Mammogram — right medio-lateral oblique. 74 y/o patient.
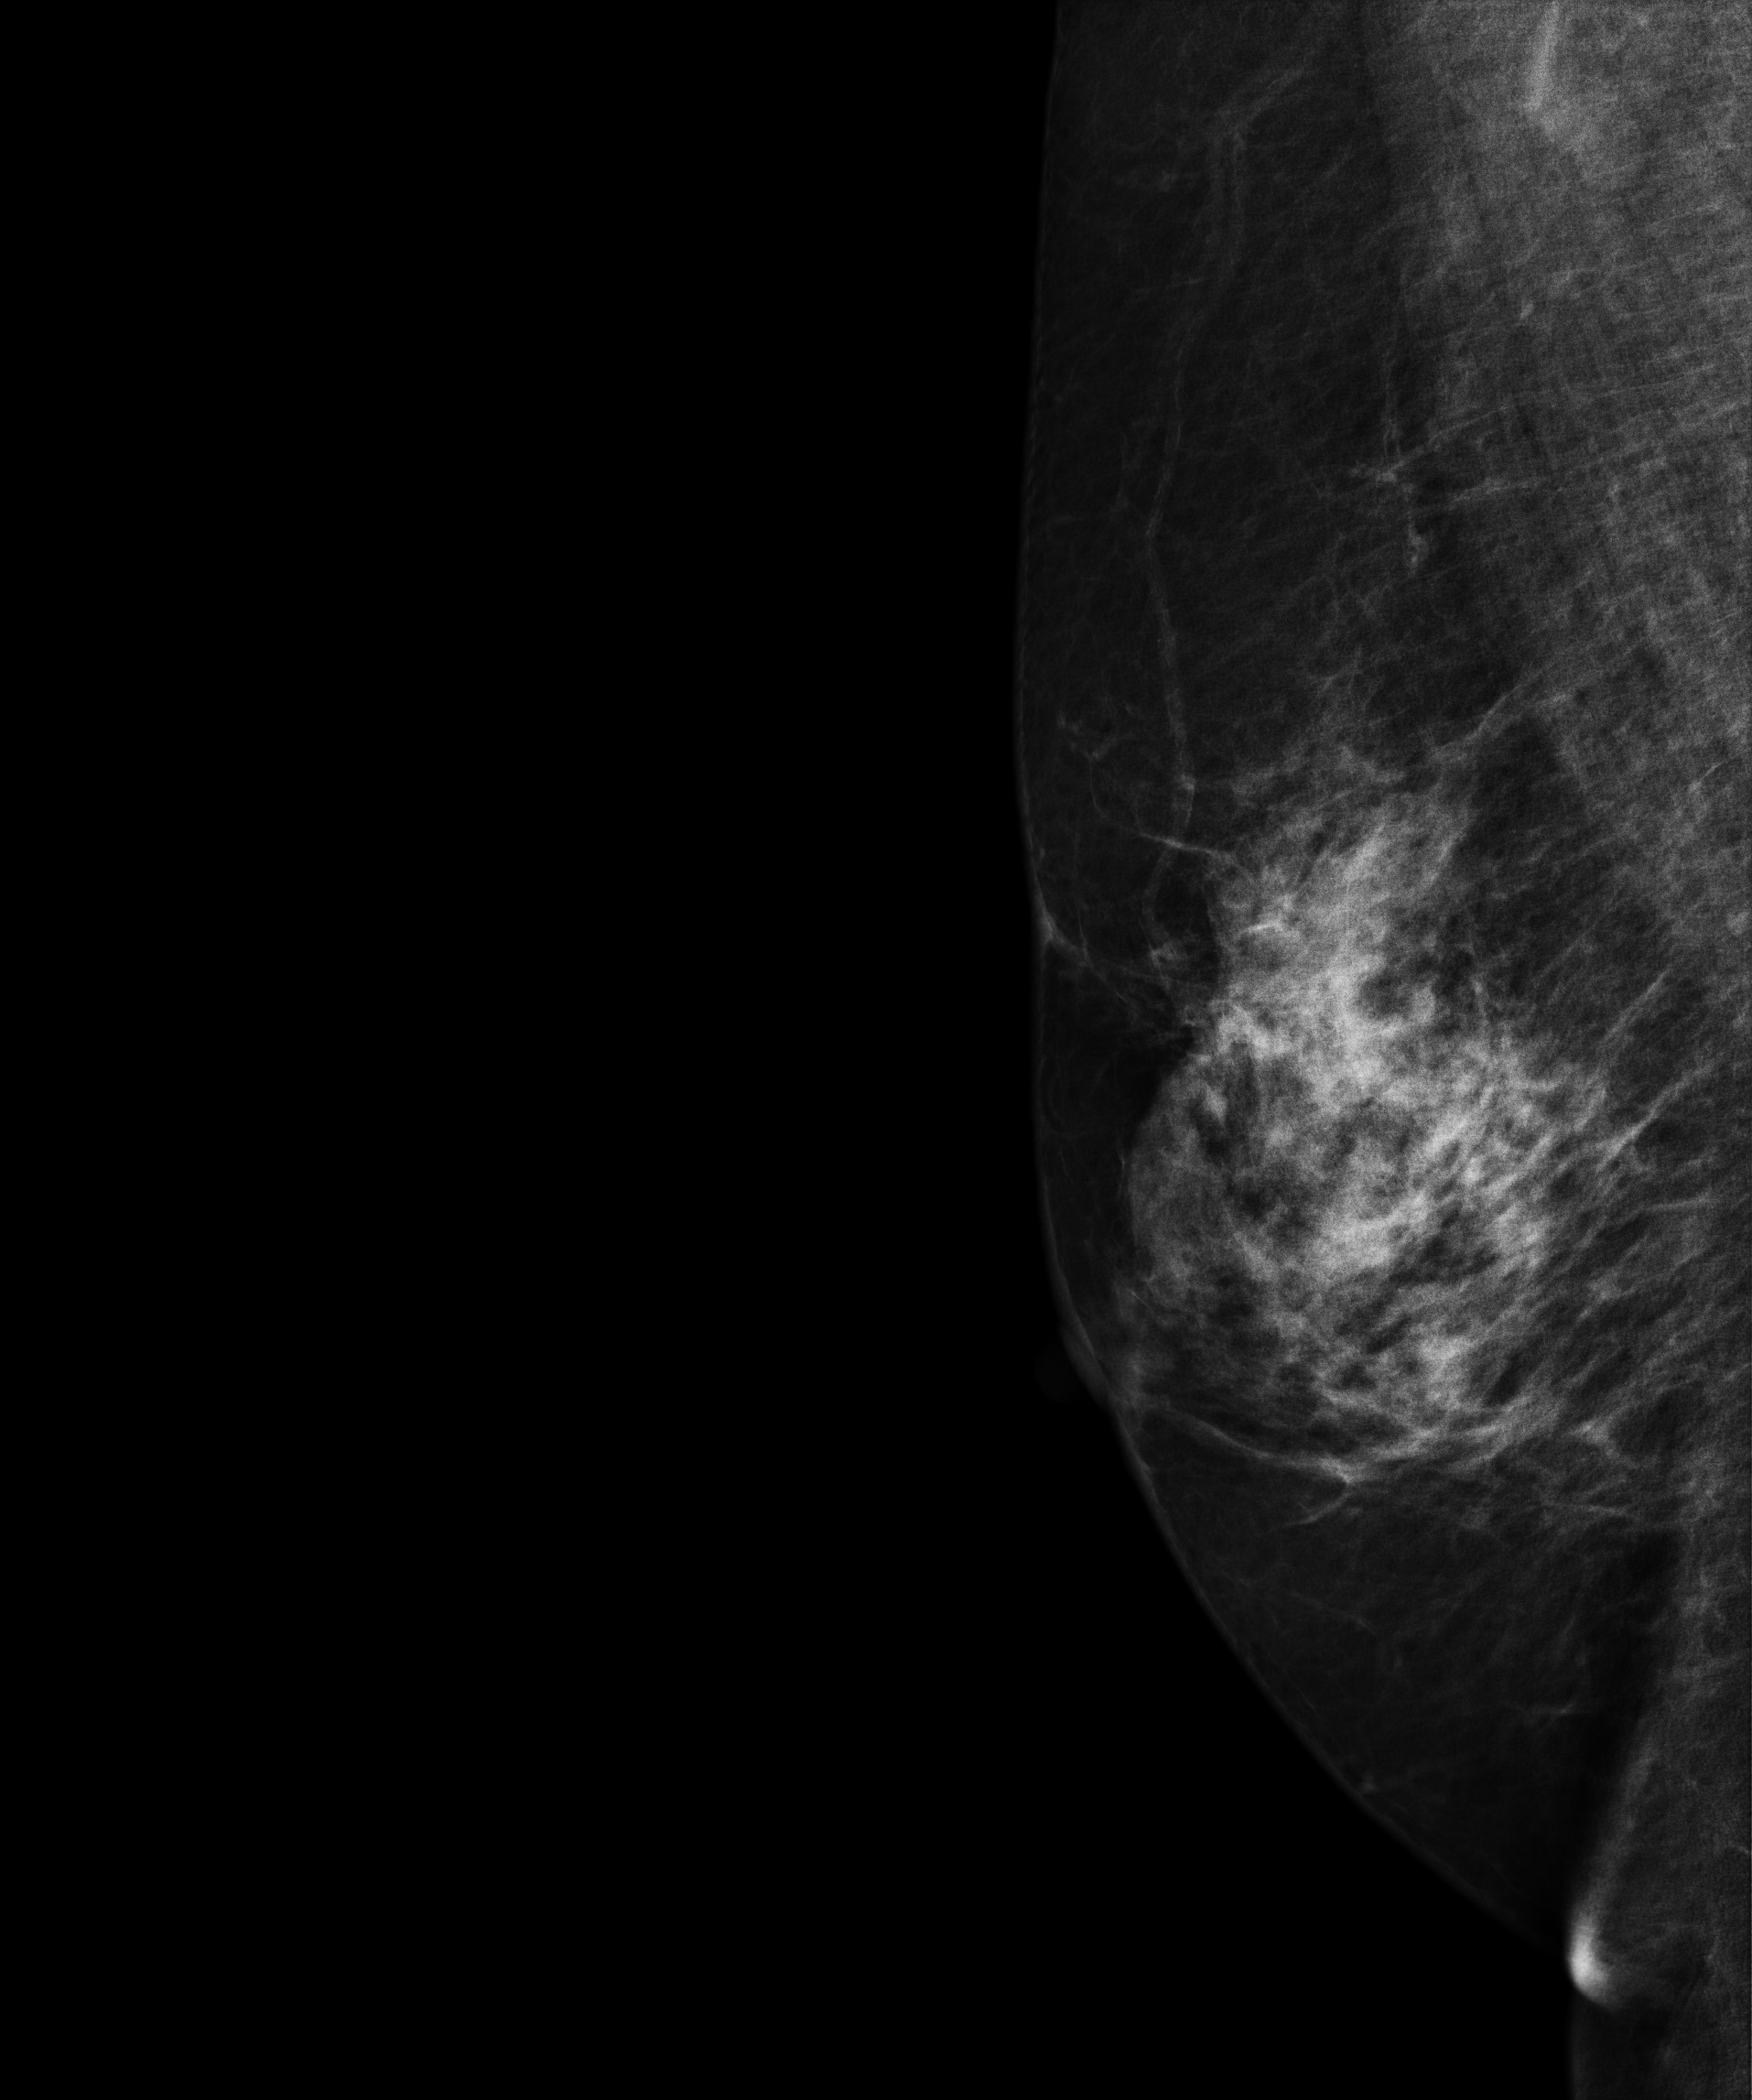
This breast has a mass, biopsy-proven malignant. Molecular subtype: luminal B.